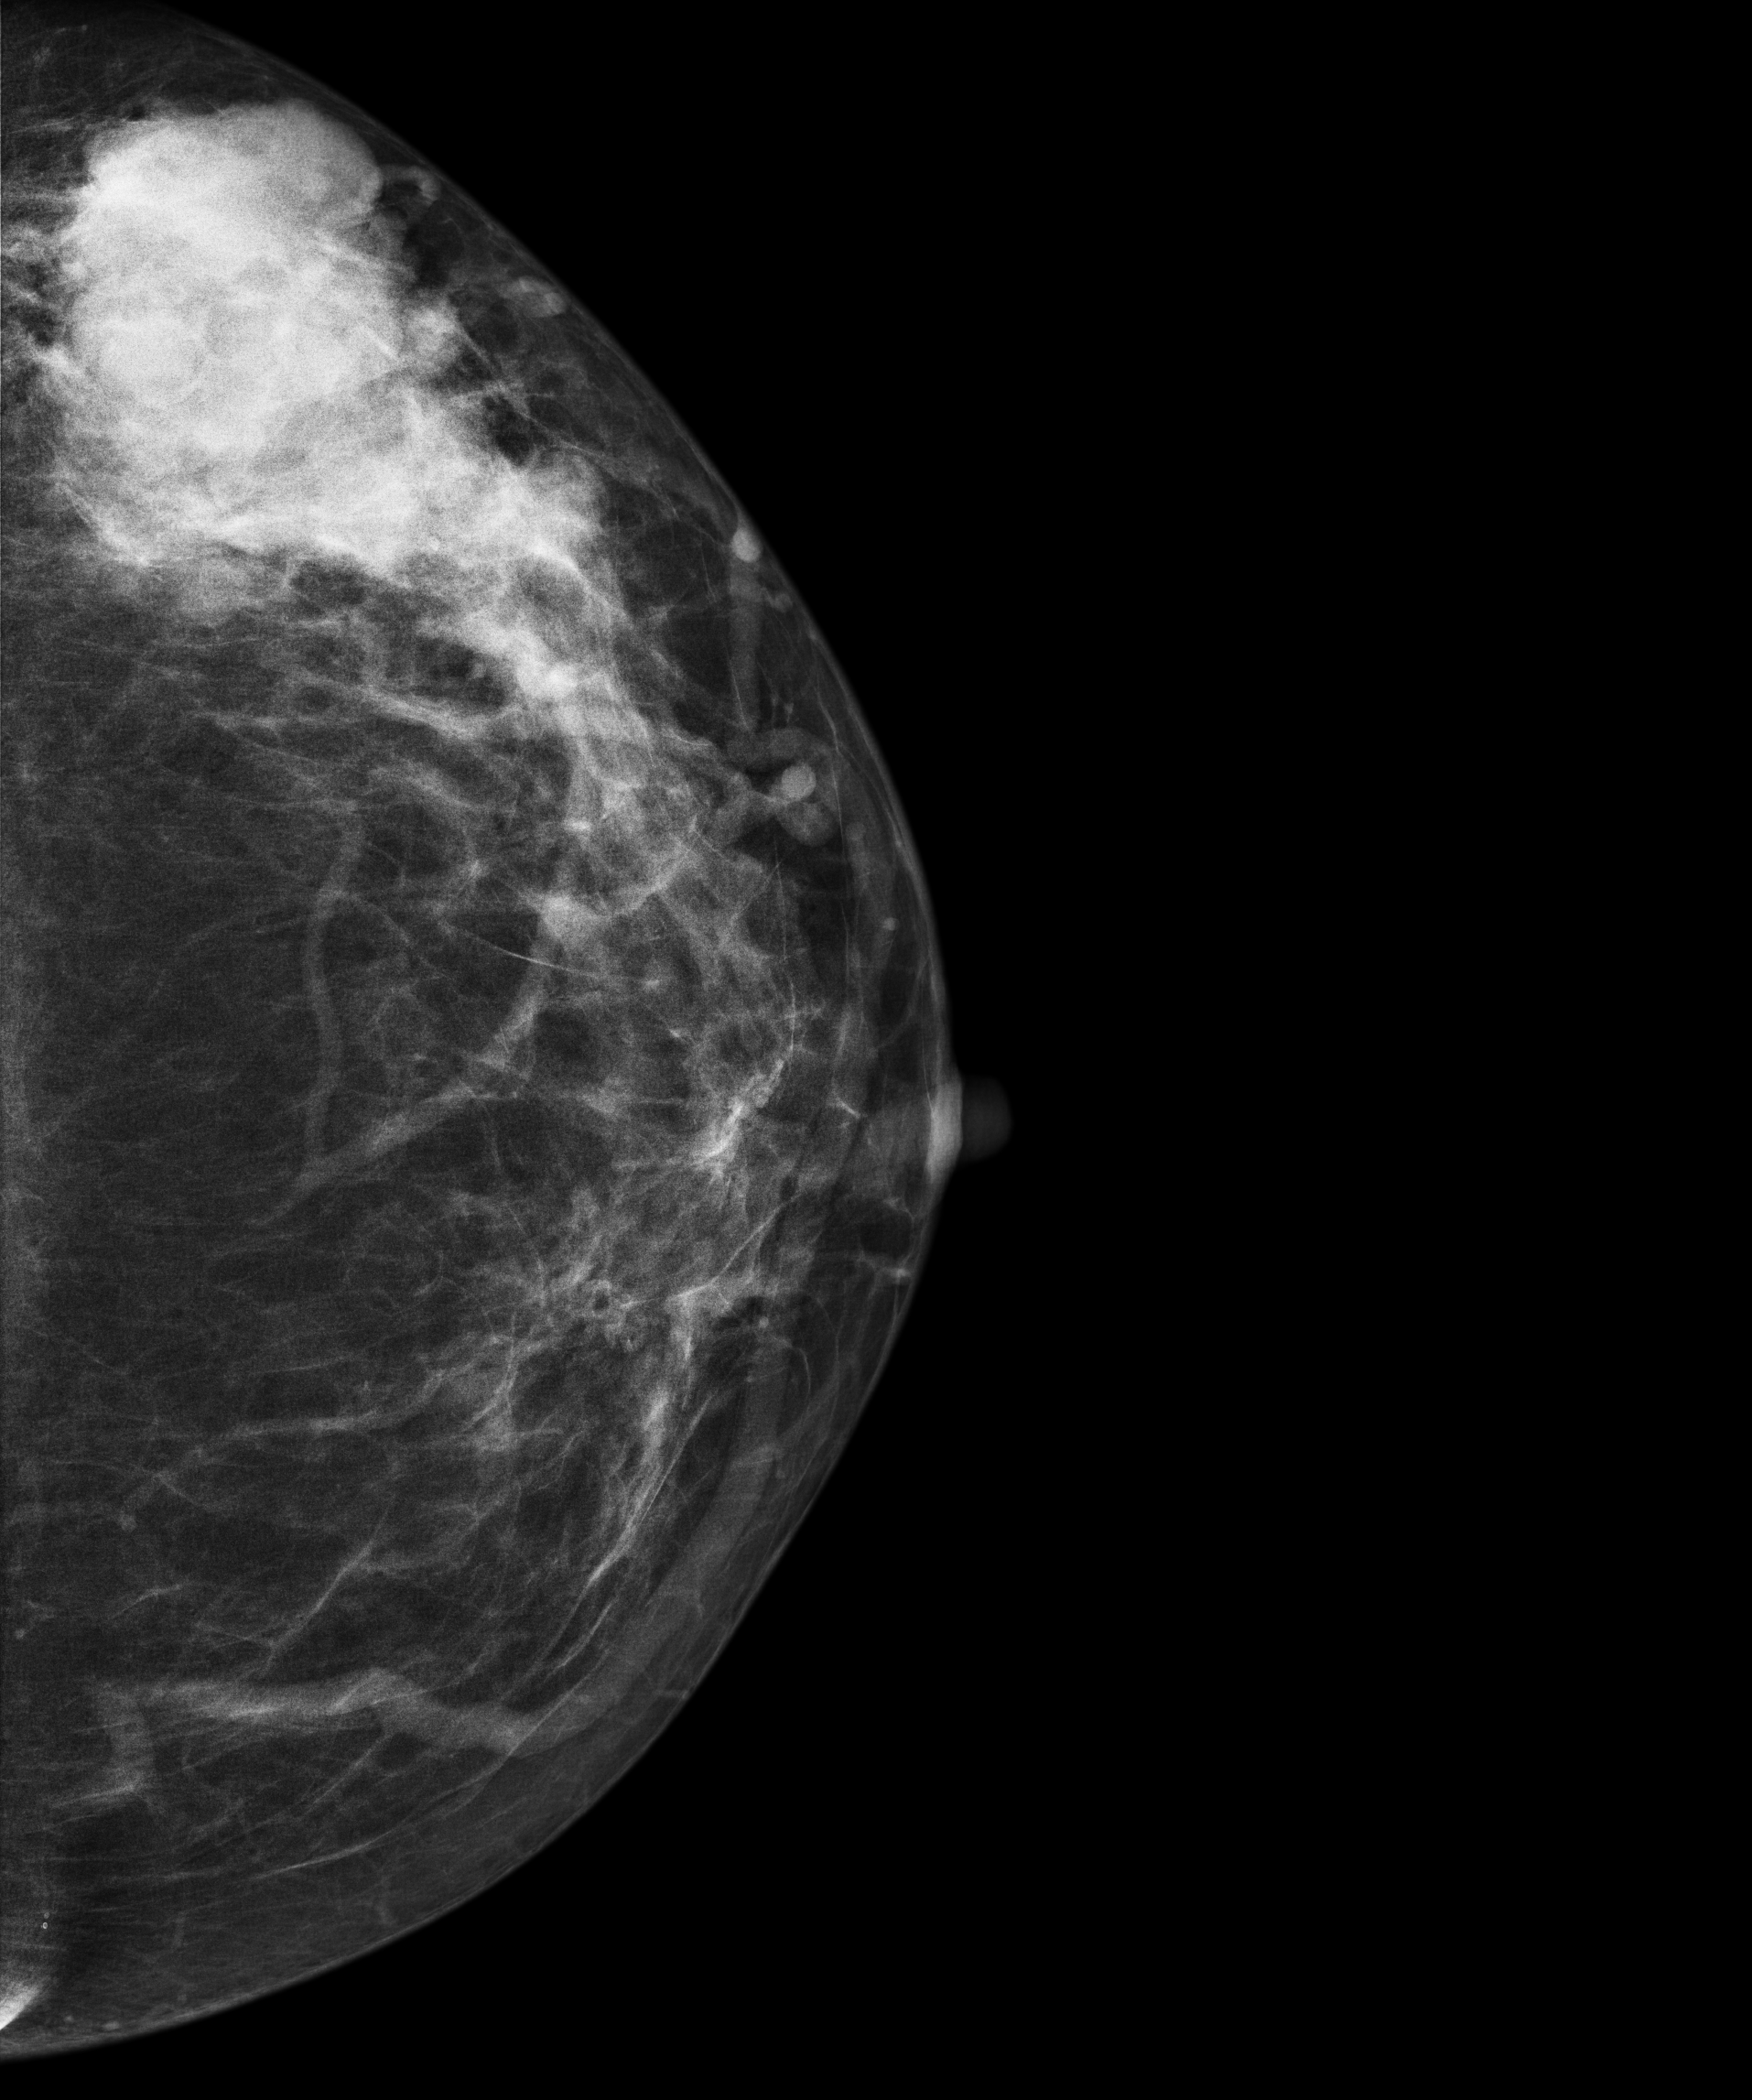
Mammogram, left breast, cranio-caudal view. 48-year-old patient.
This breast has a mass, biopsy-confirmed malignant. Molecular subtype: luminal B.